Digital mammography. Left breast, CC projection. 61-year-old patient.
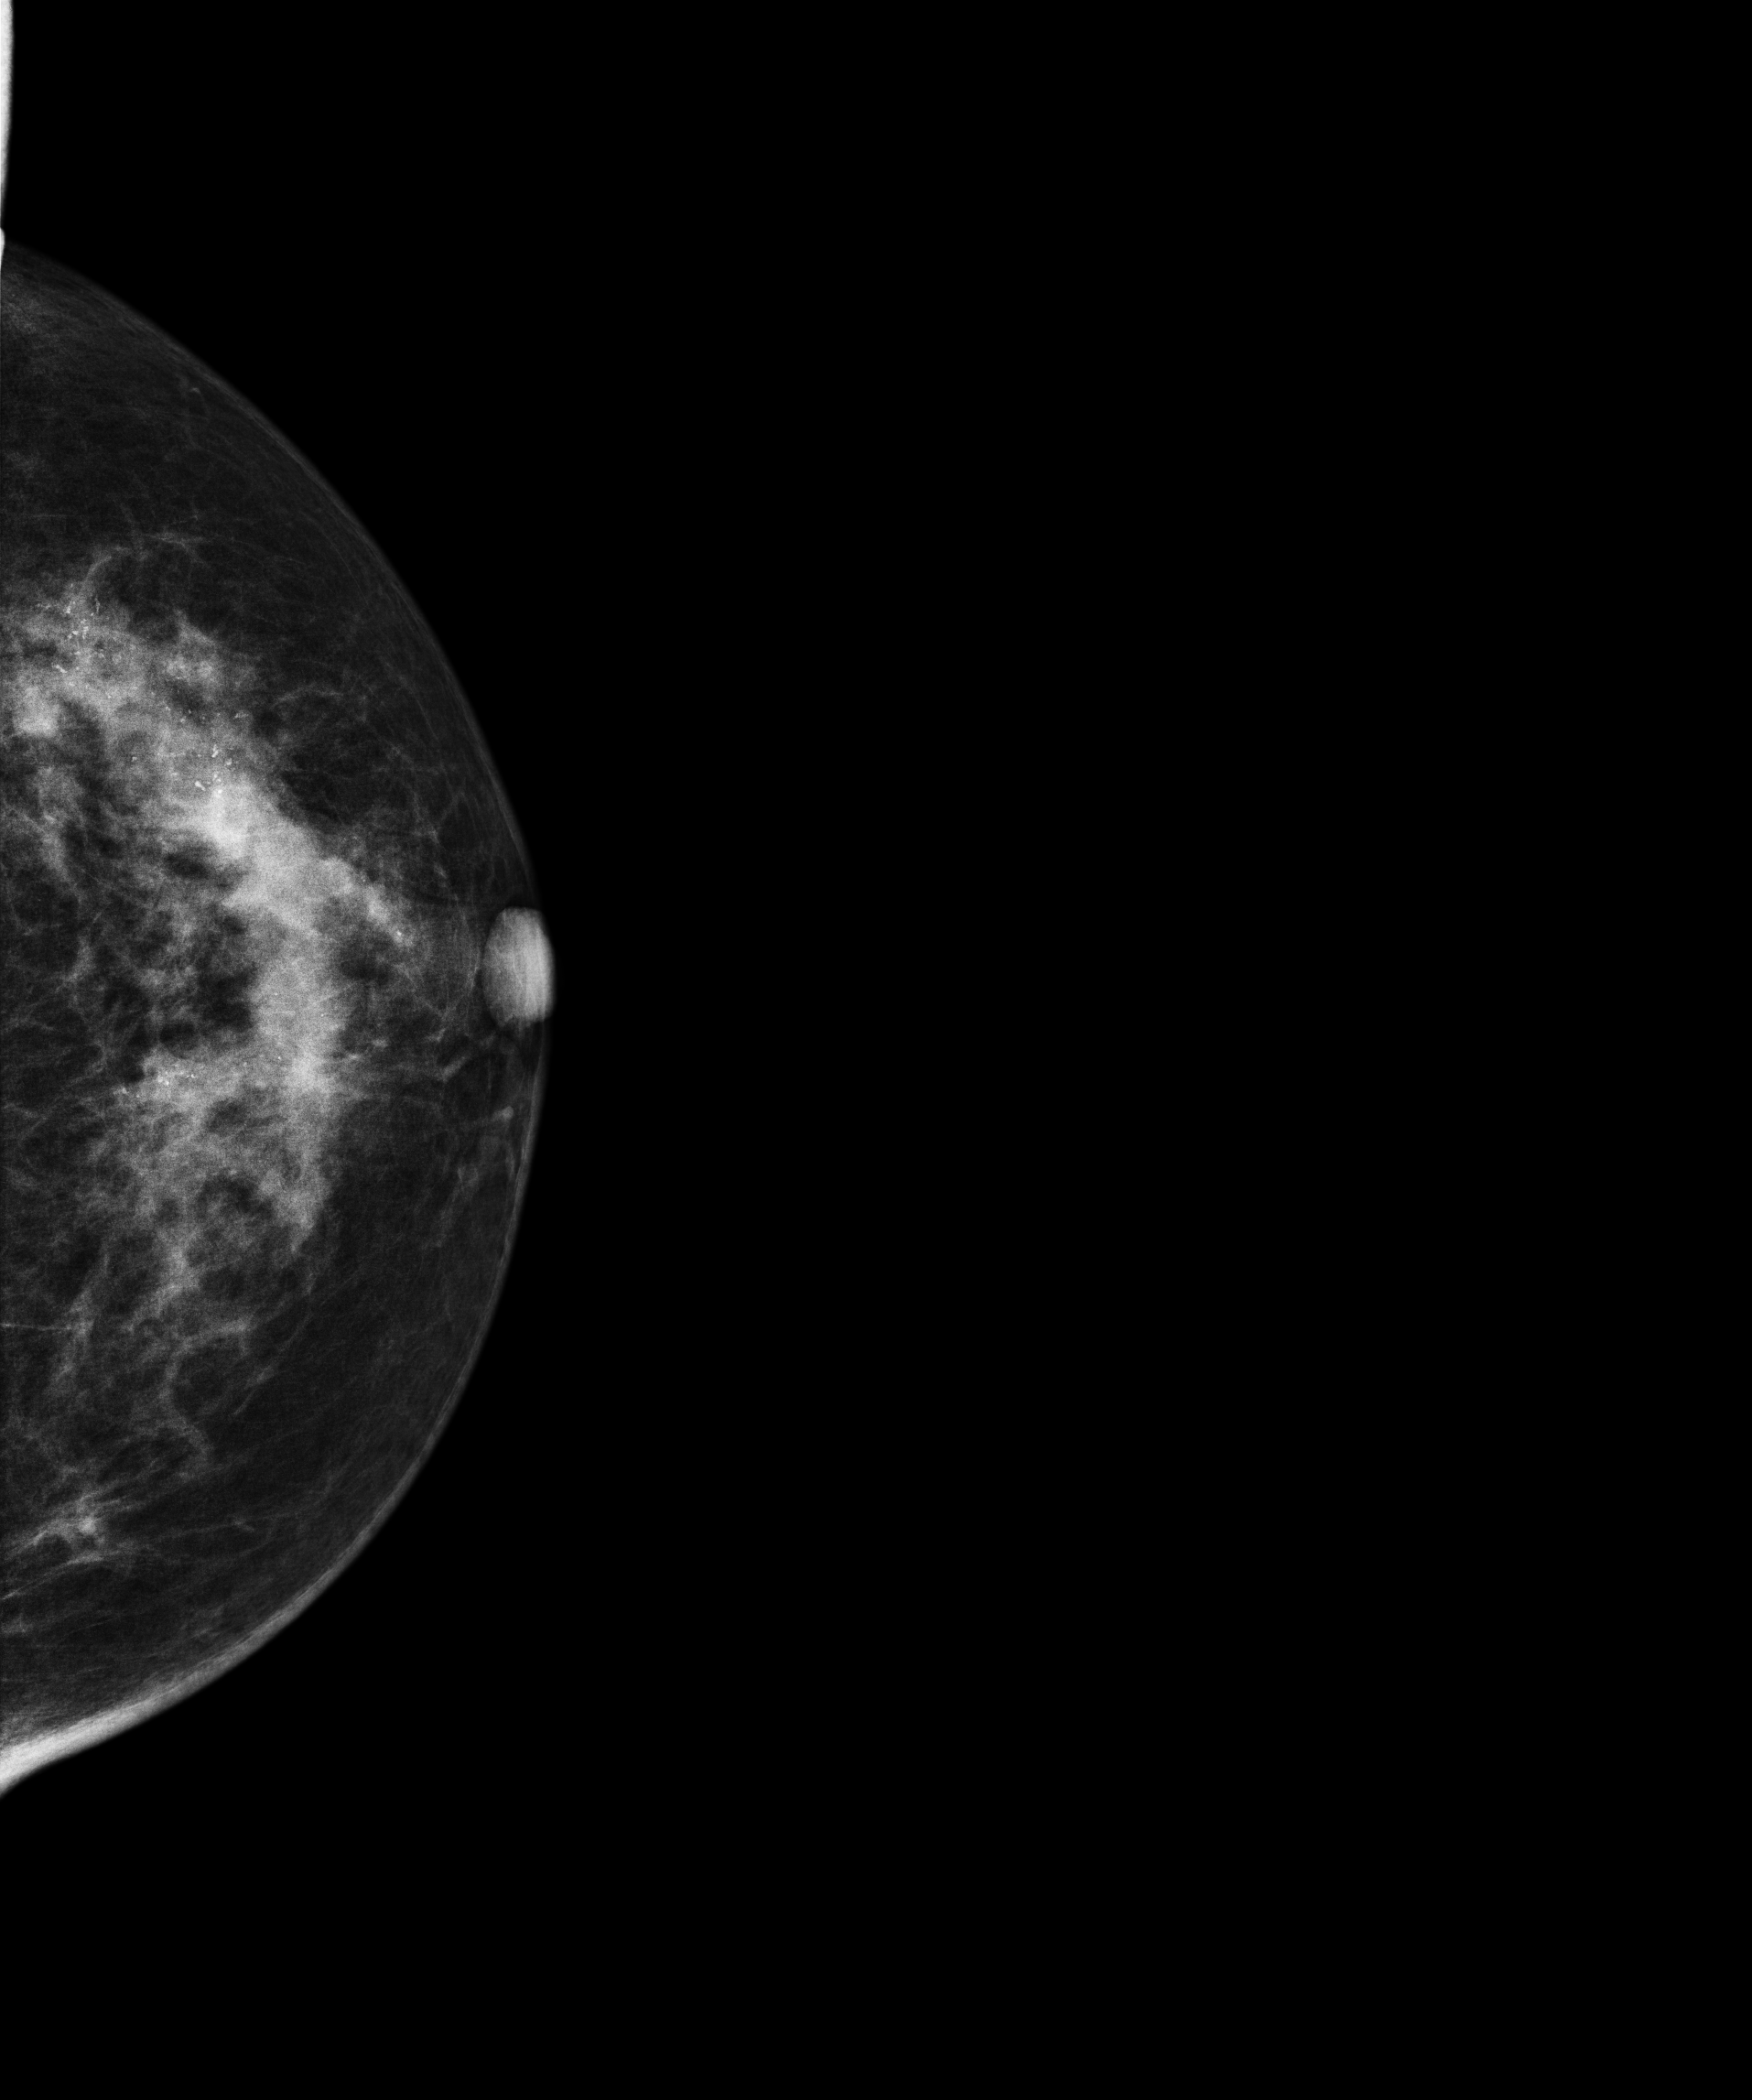
This breast has a mass and calcifications, histologically confirmed malignant.